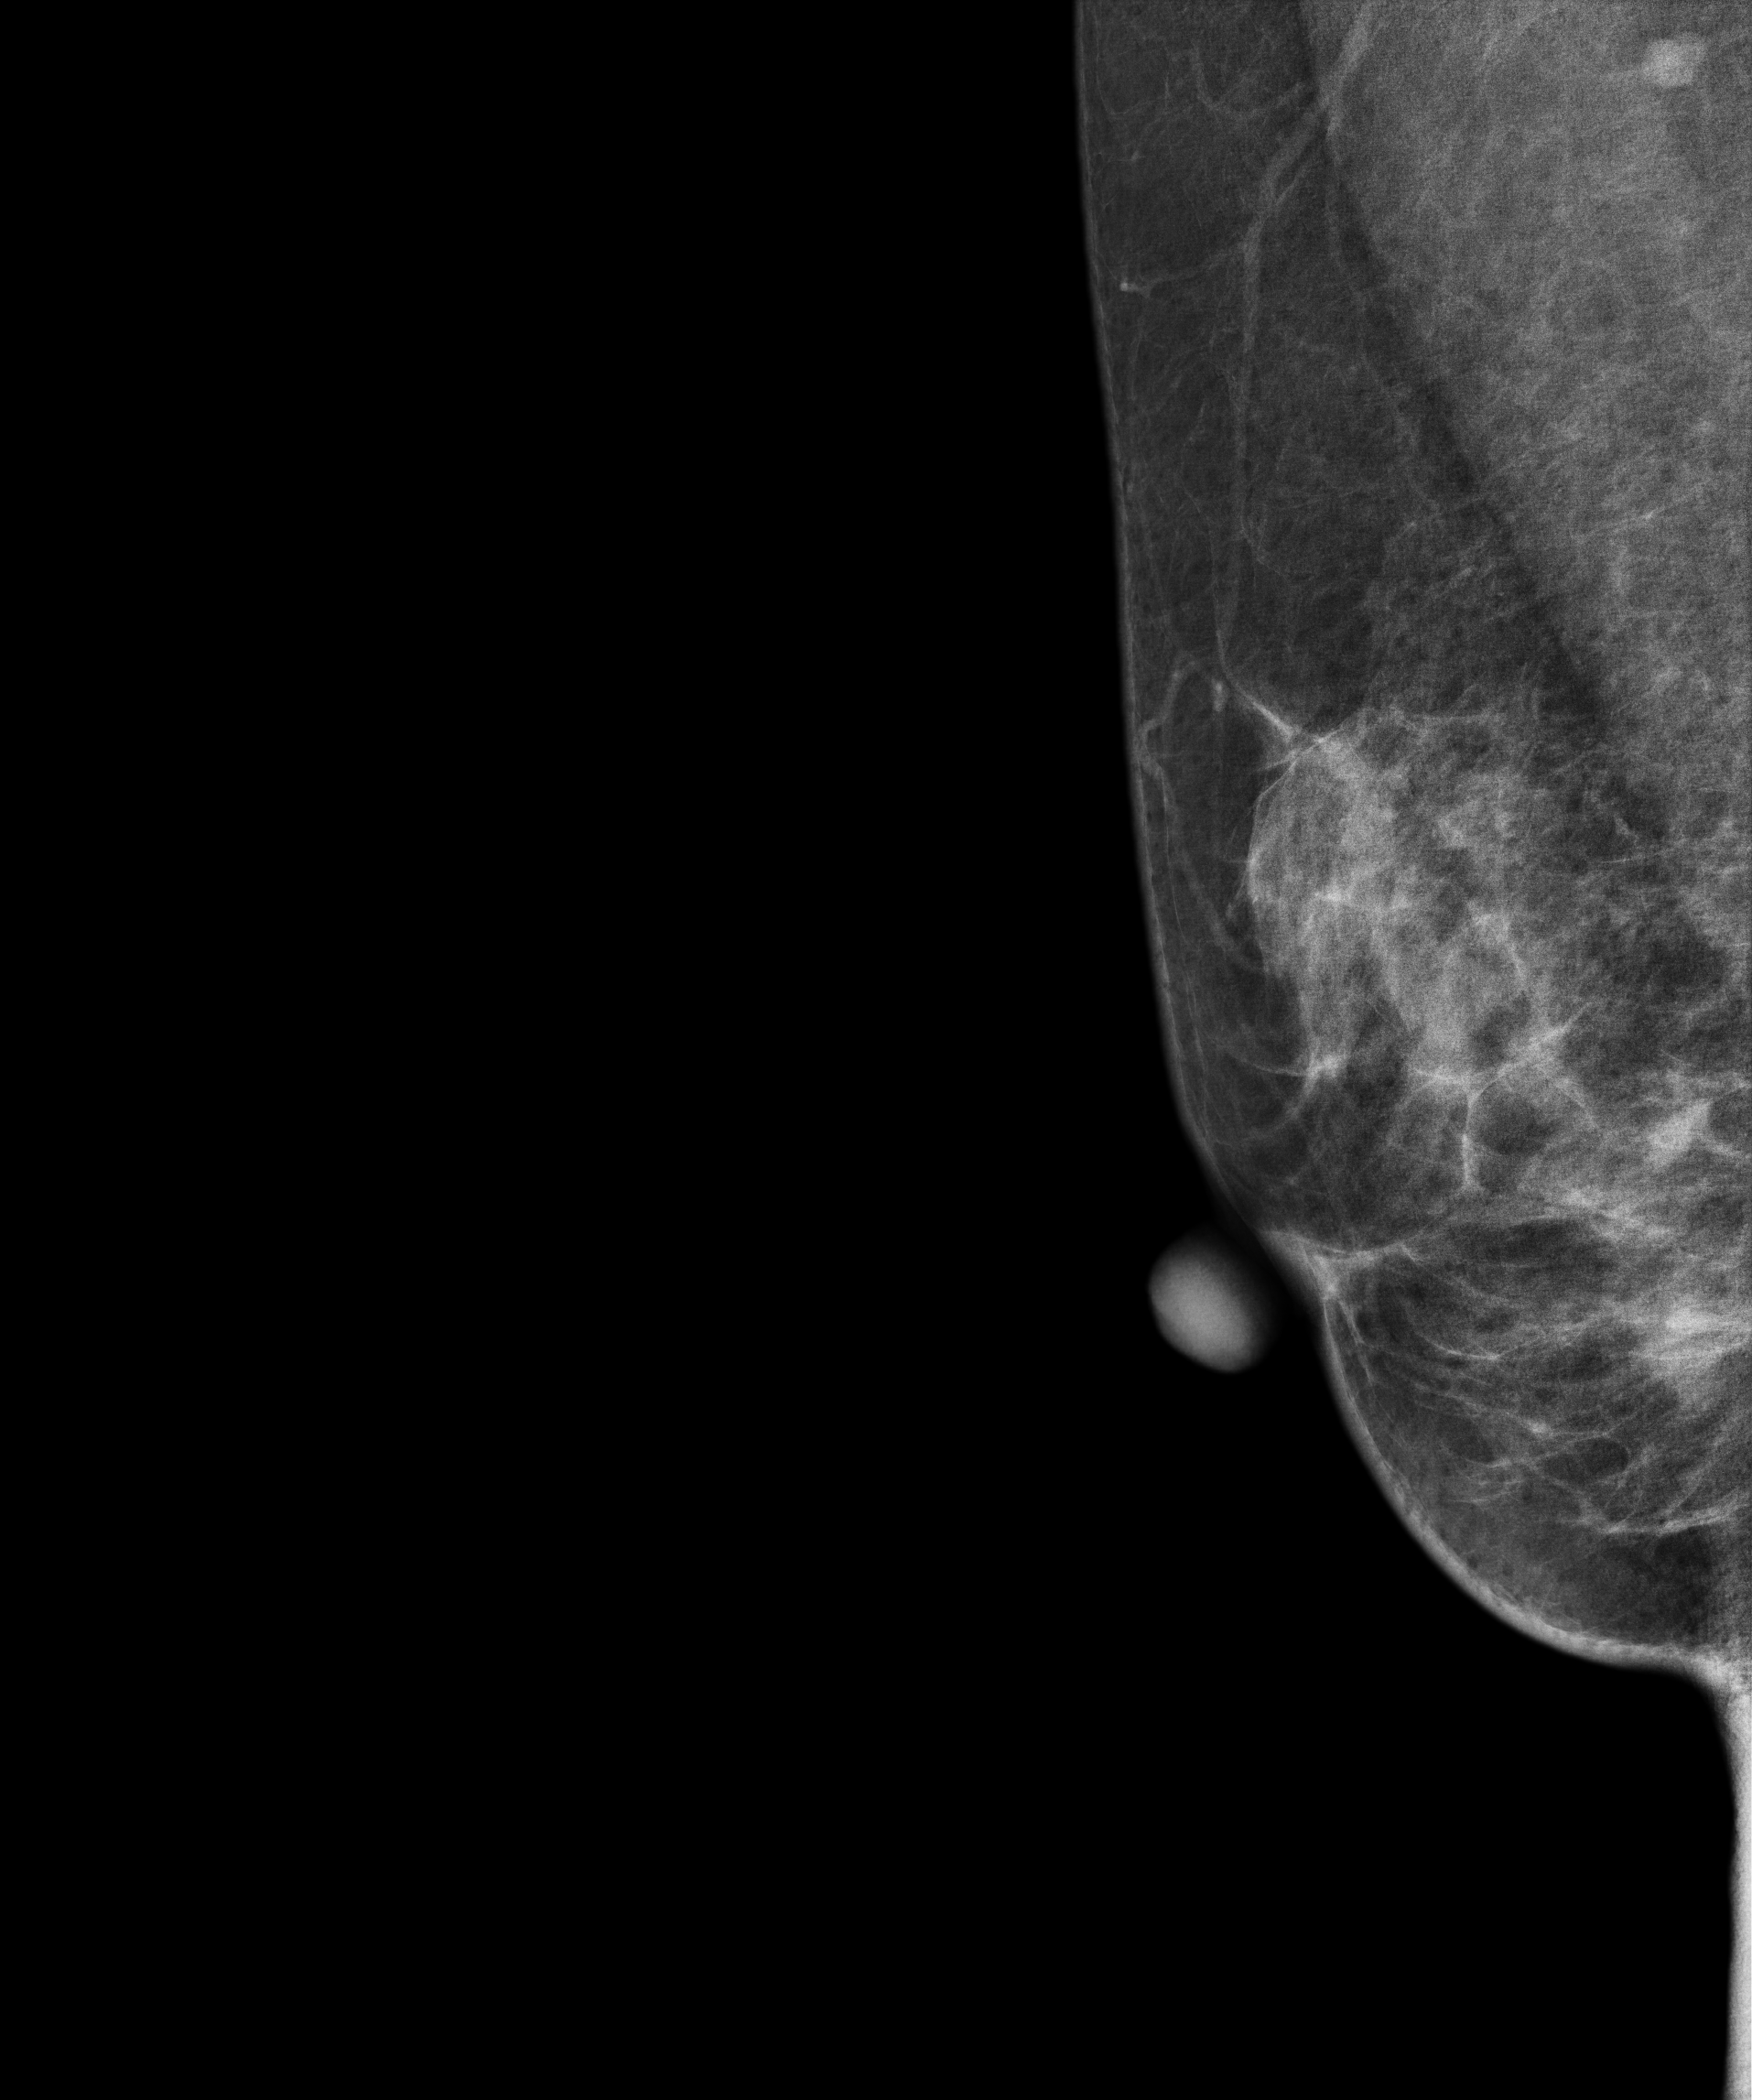
Mammogram — right MLO. 52-year-old patient.
Contralateral breast — no documented abnormality on this side.